Medio-lateral oblique mammogram of the right breast. 57-year-old patient.
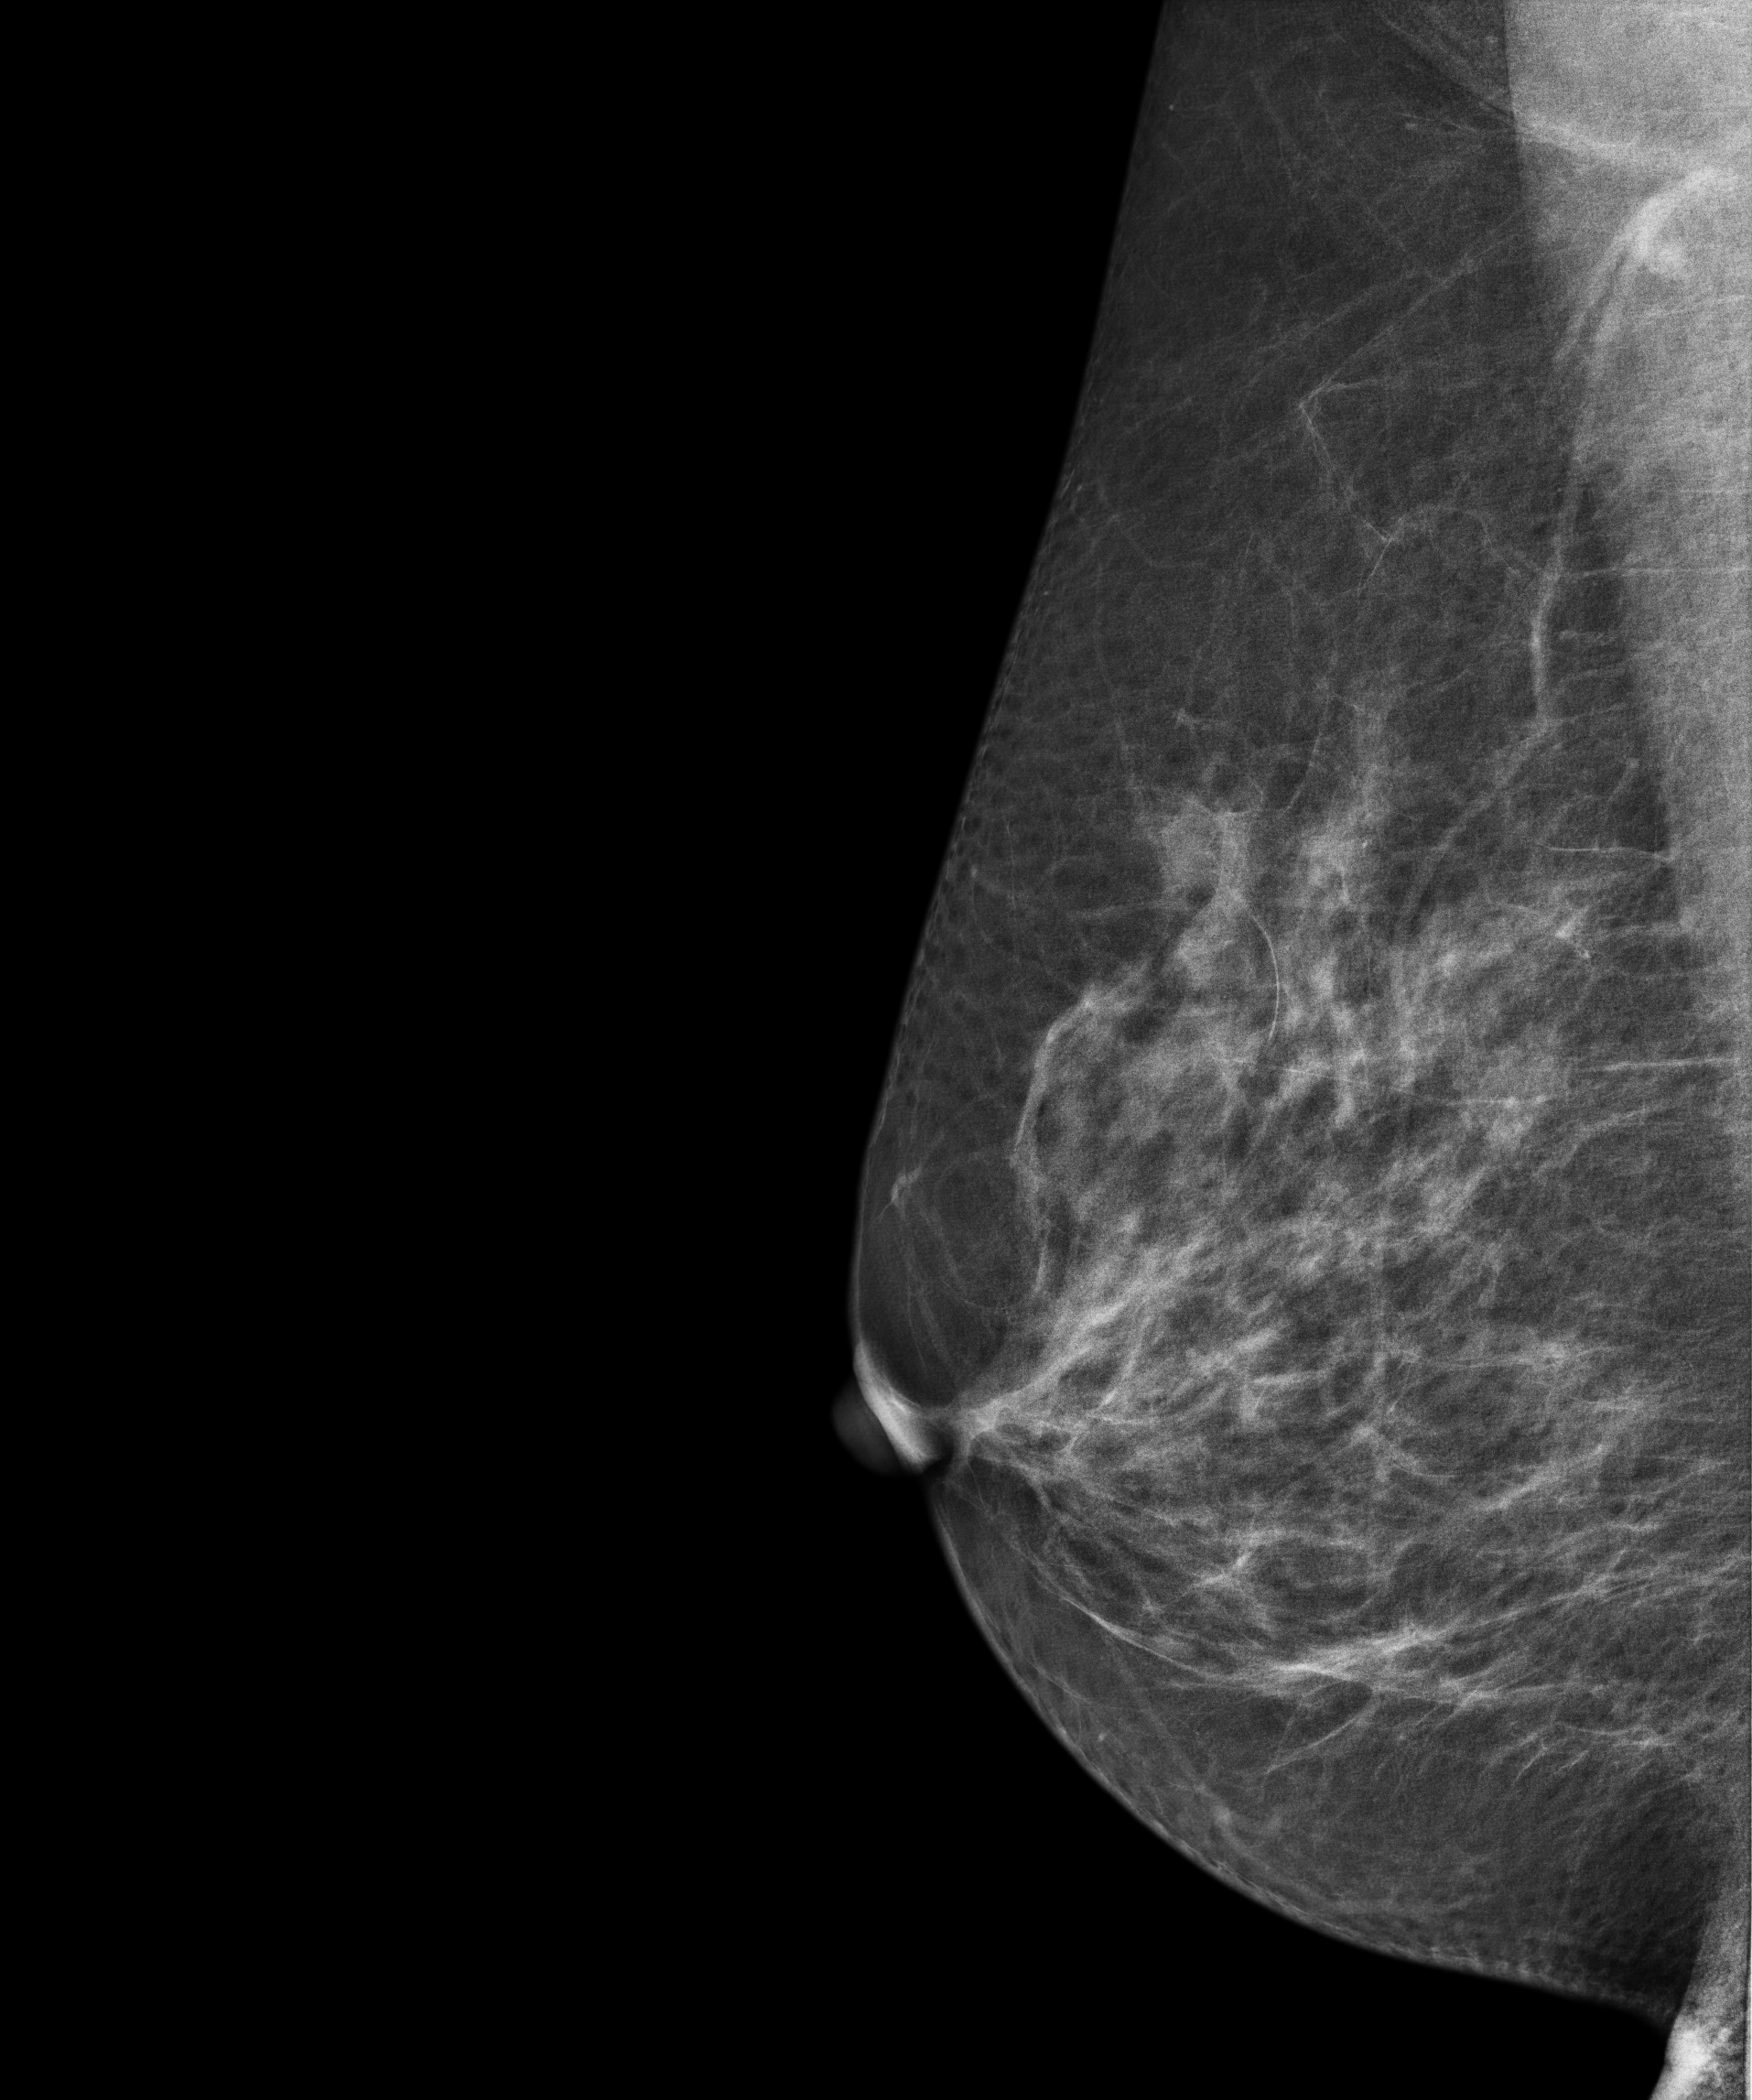
Contralateral breast — no documented abnormality on this side.